Medio-lateral oblique mammogram of the right breast. Patient age 52.
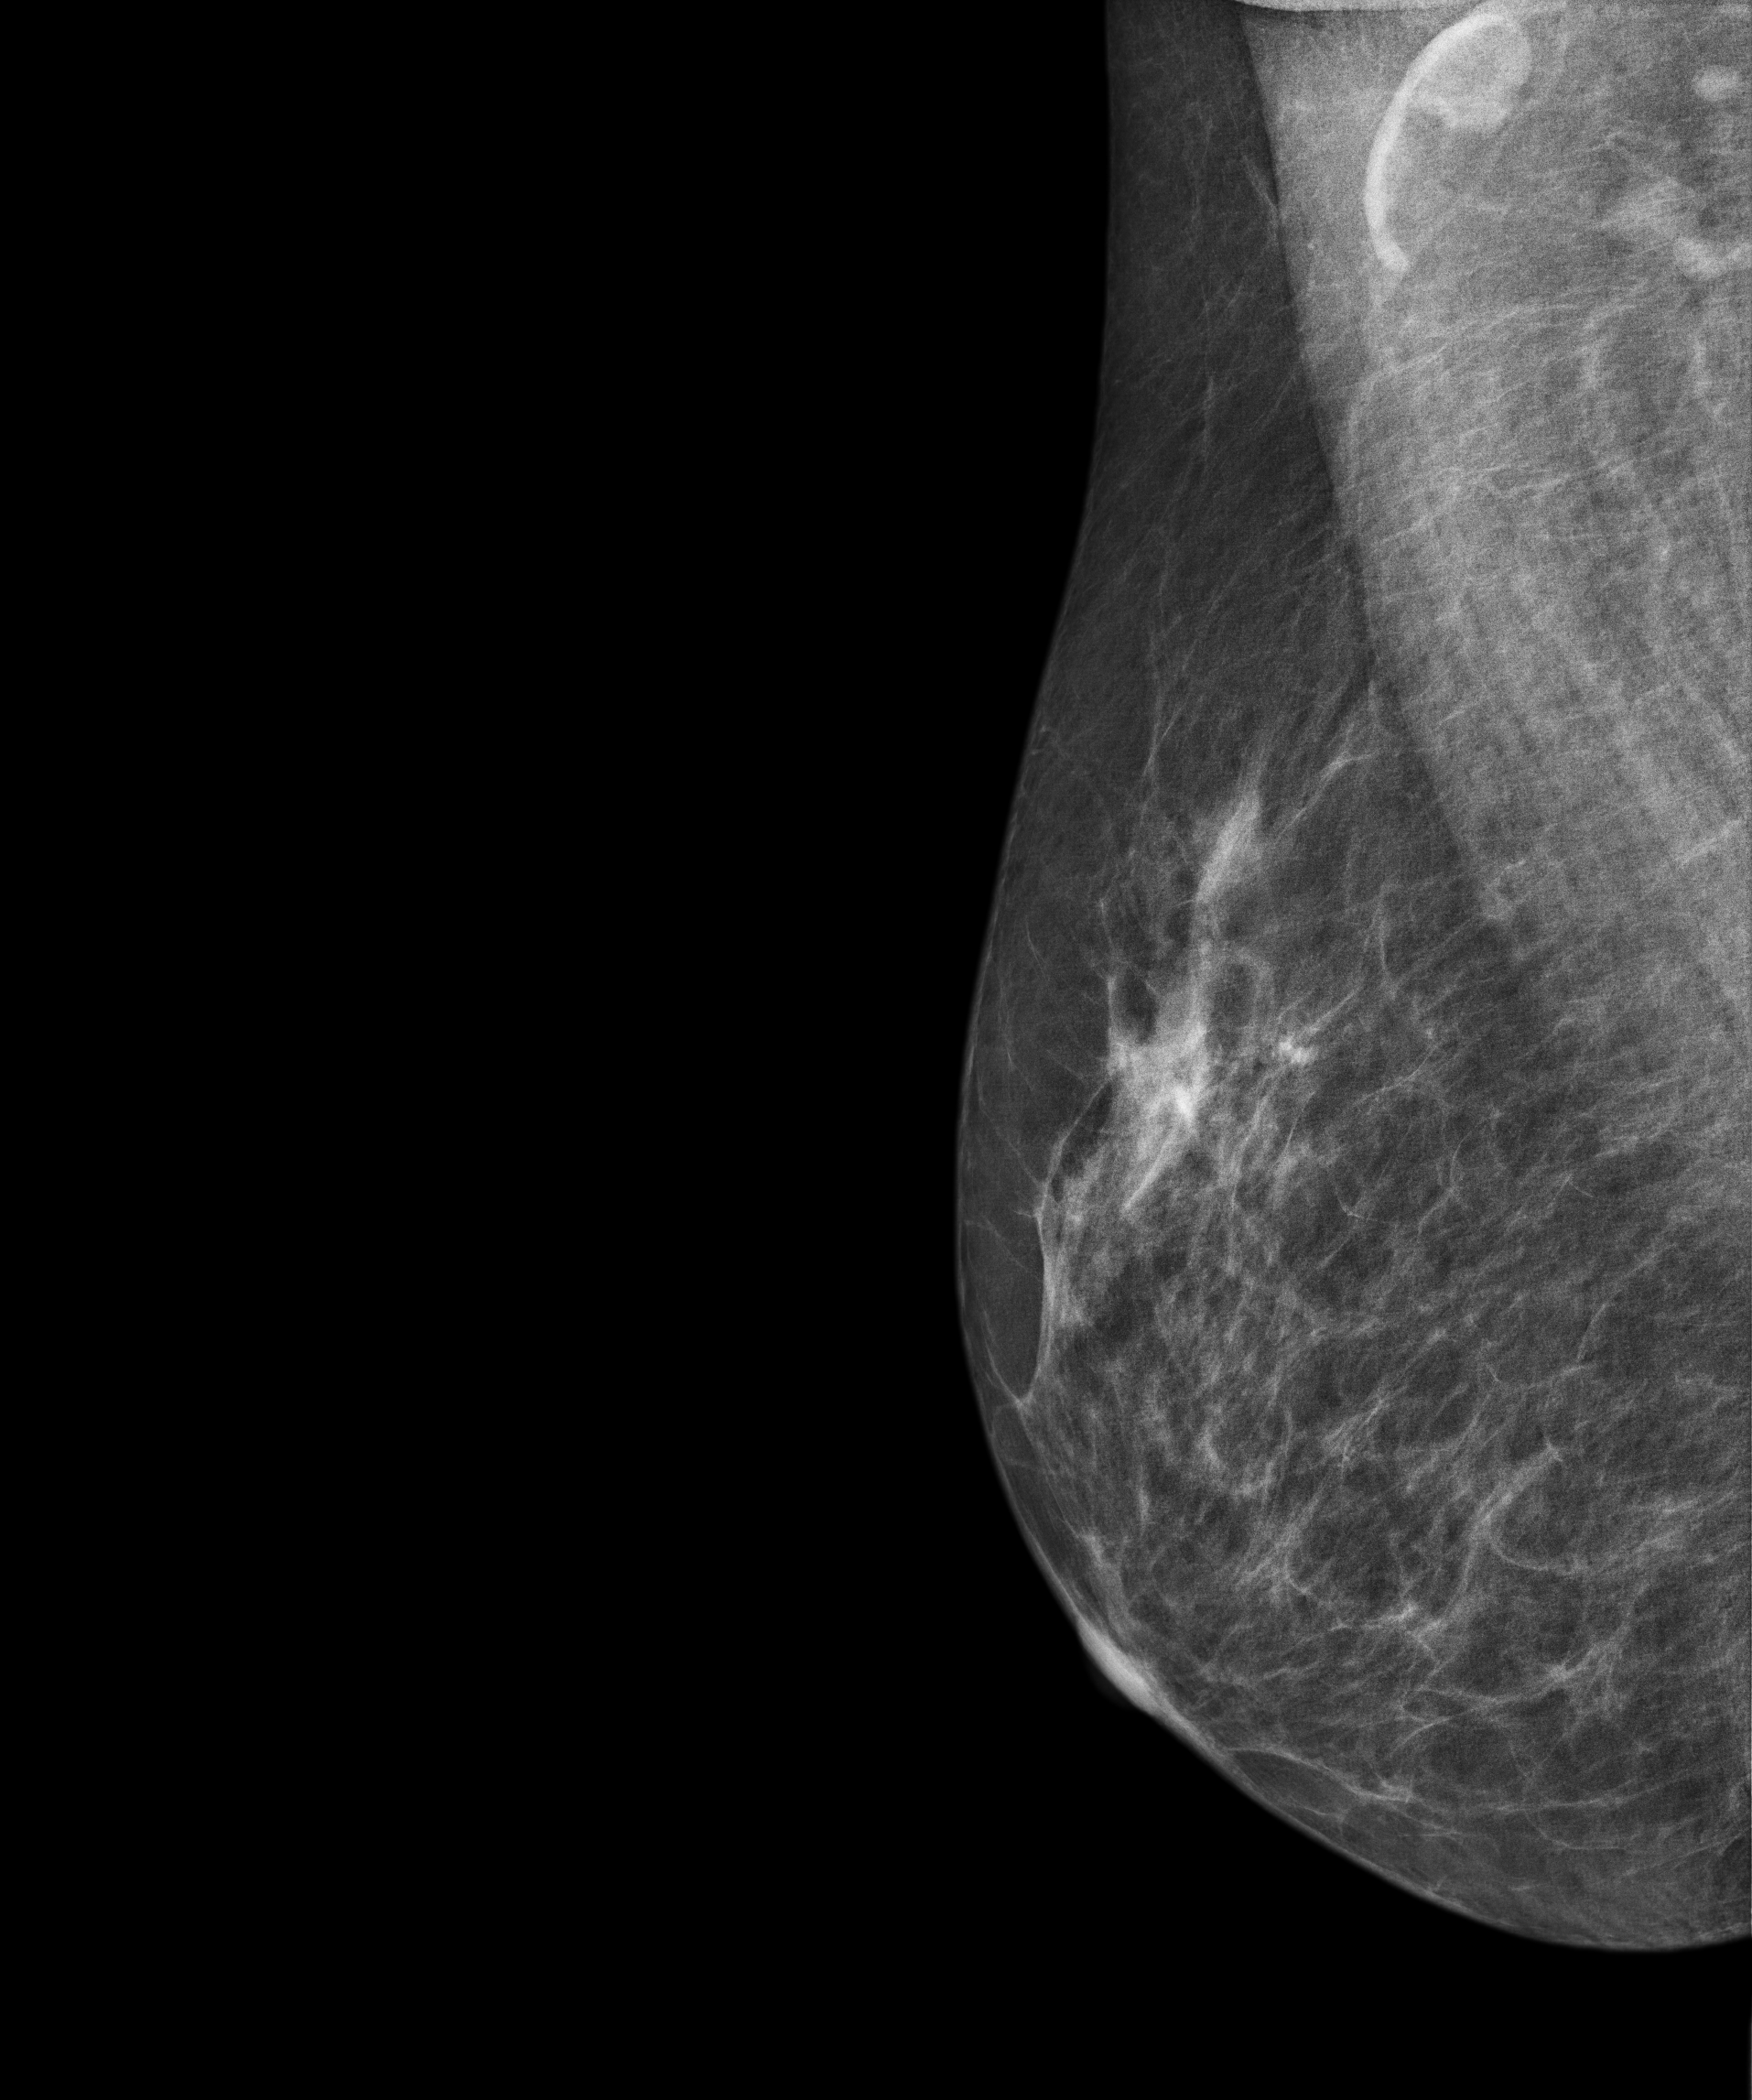
Contralateral breast — no documented abnormality on this side.